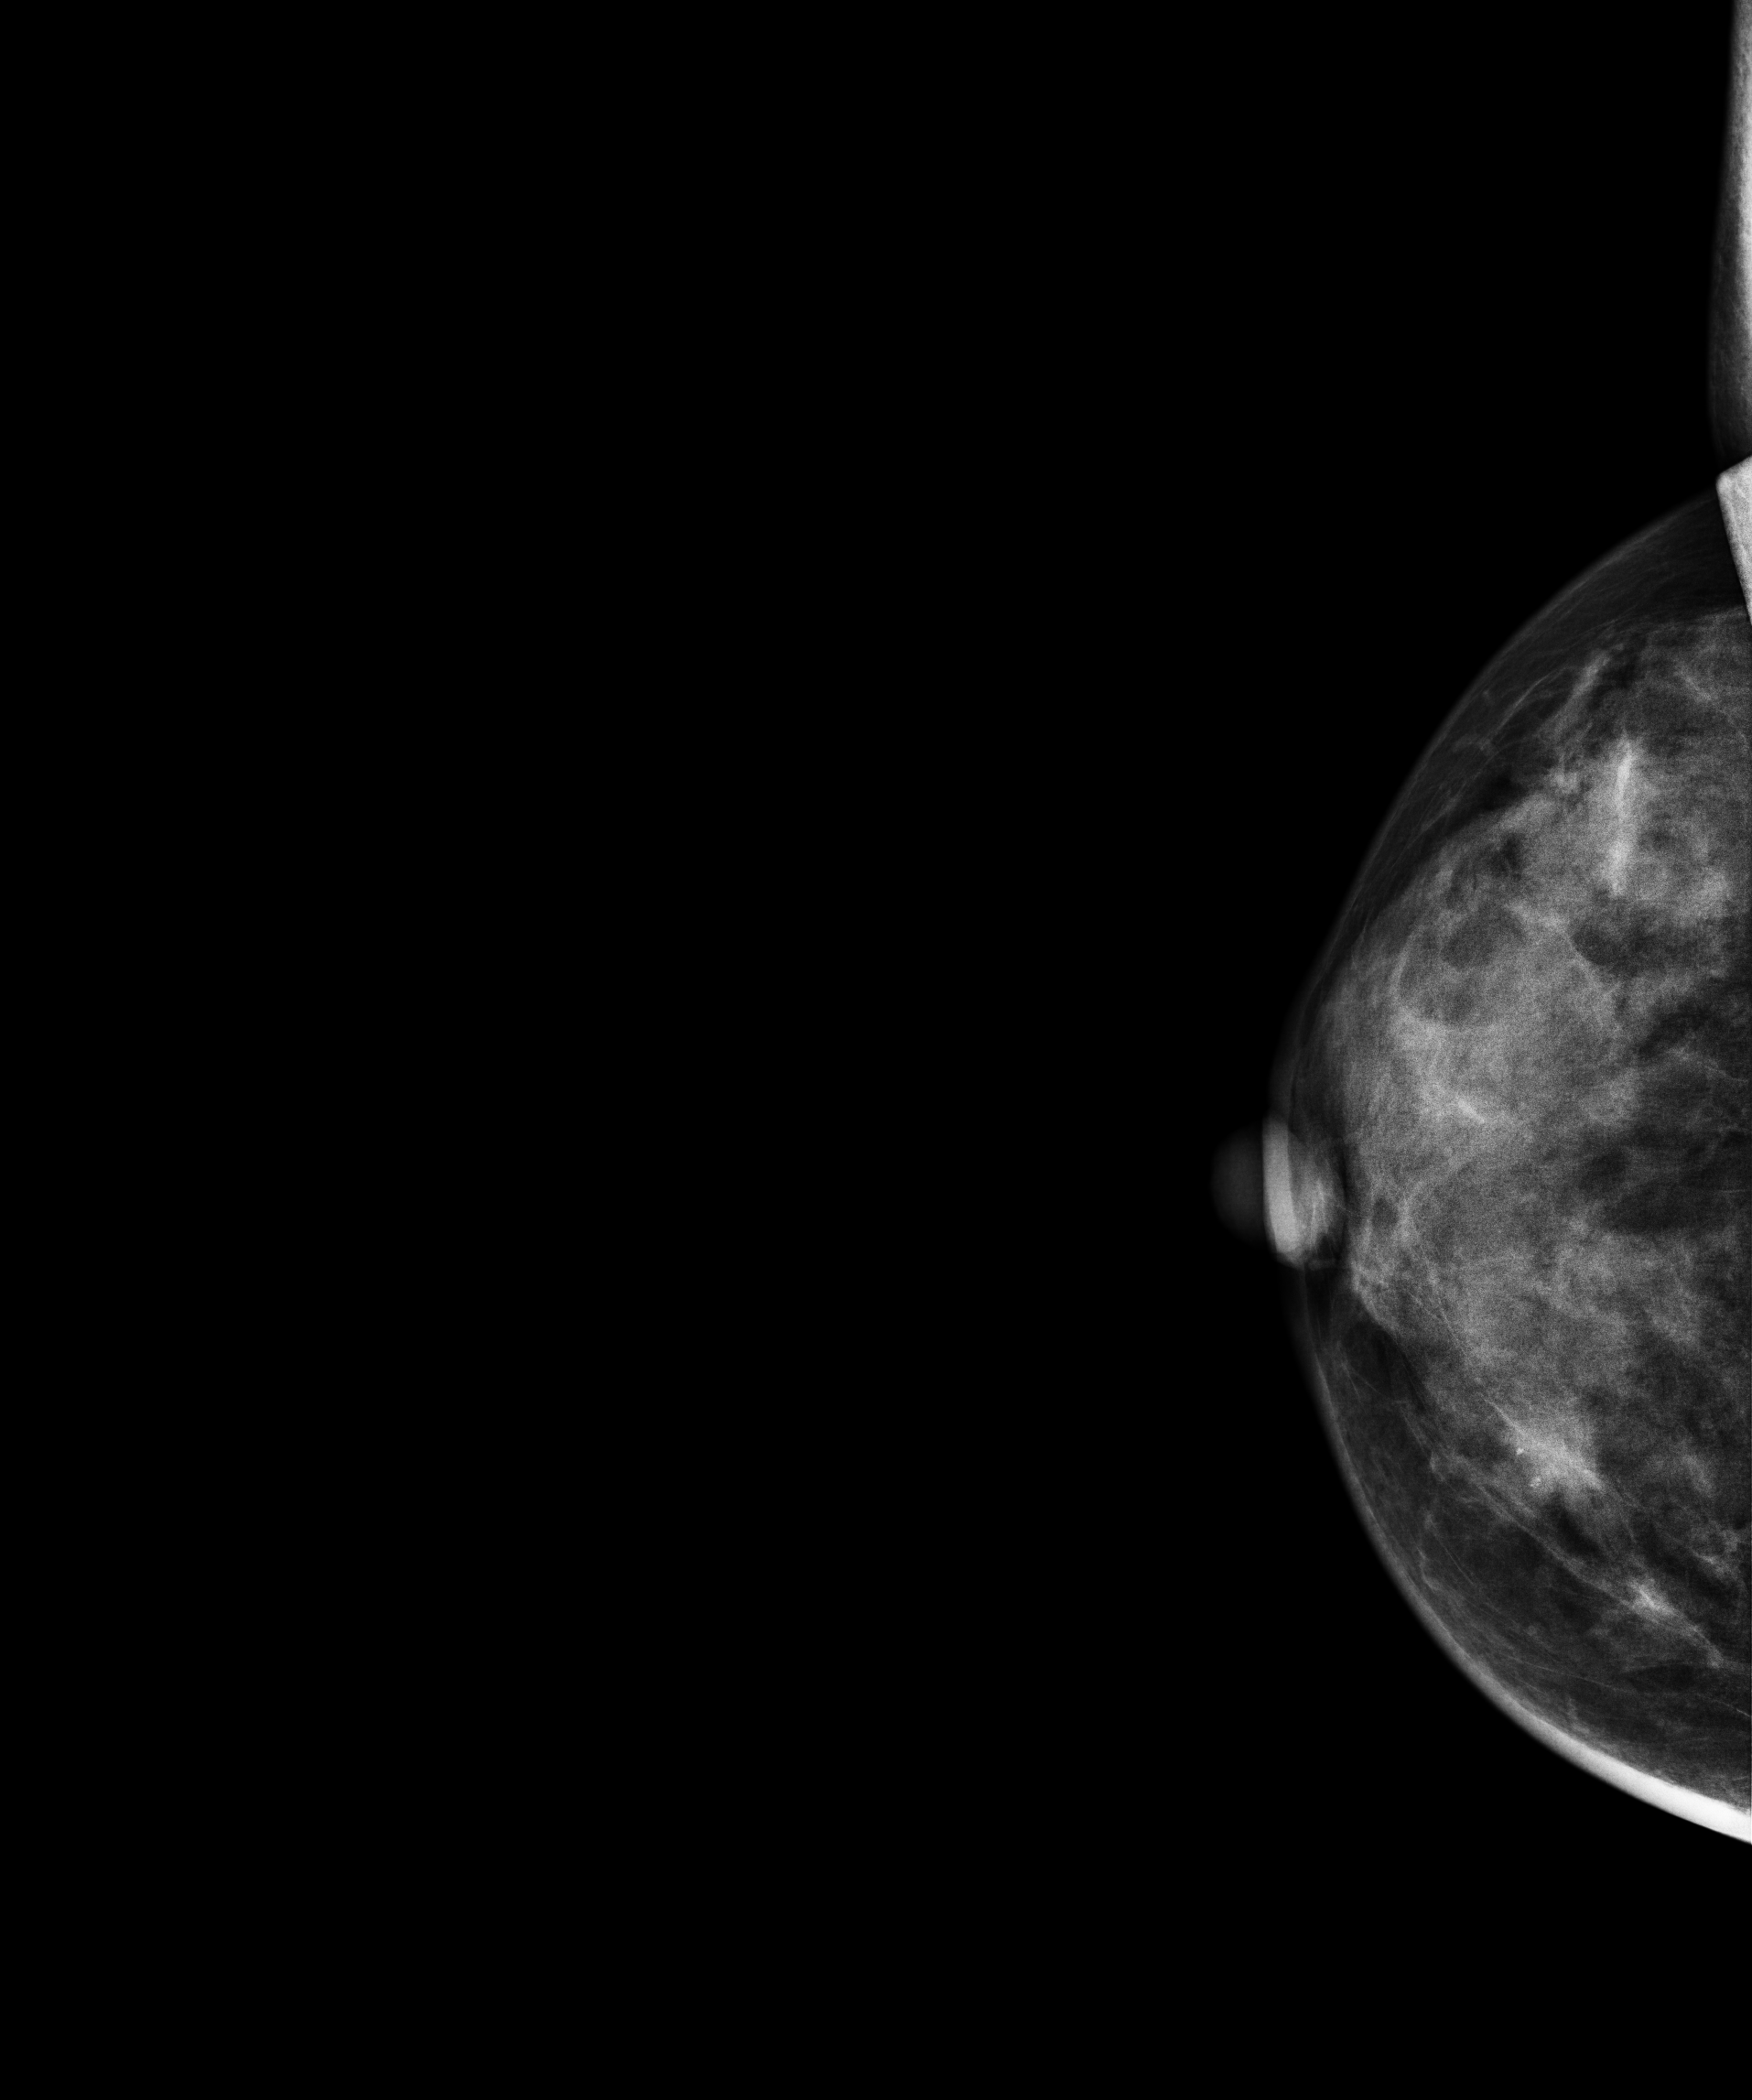
Right-breast mammogram, cranio-caudal. 49 y/o patient.
Contralateral breast — no documented abnormality on this side.